Digital mammography. Left breast, CC projection. 34-year-old patient.
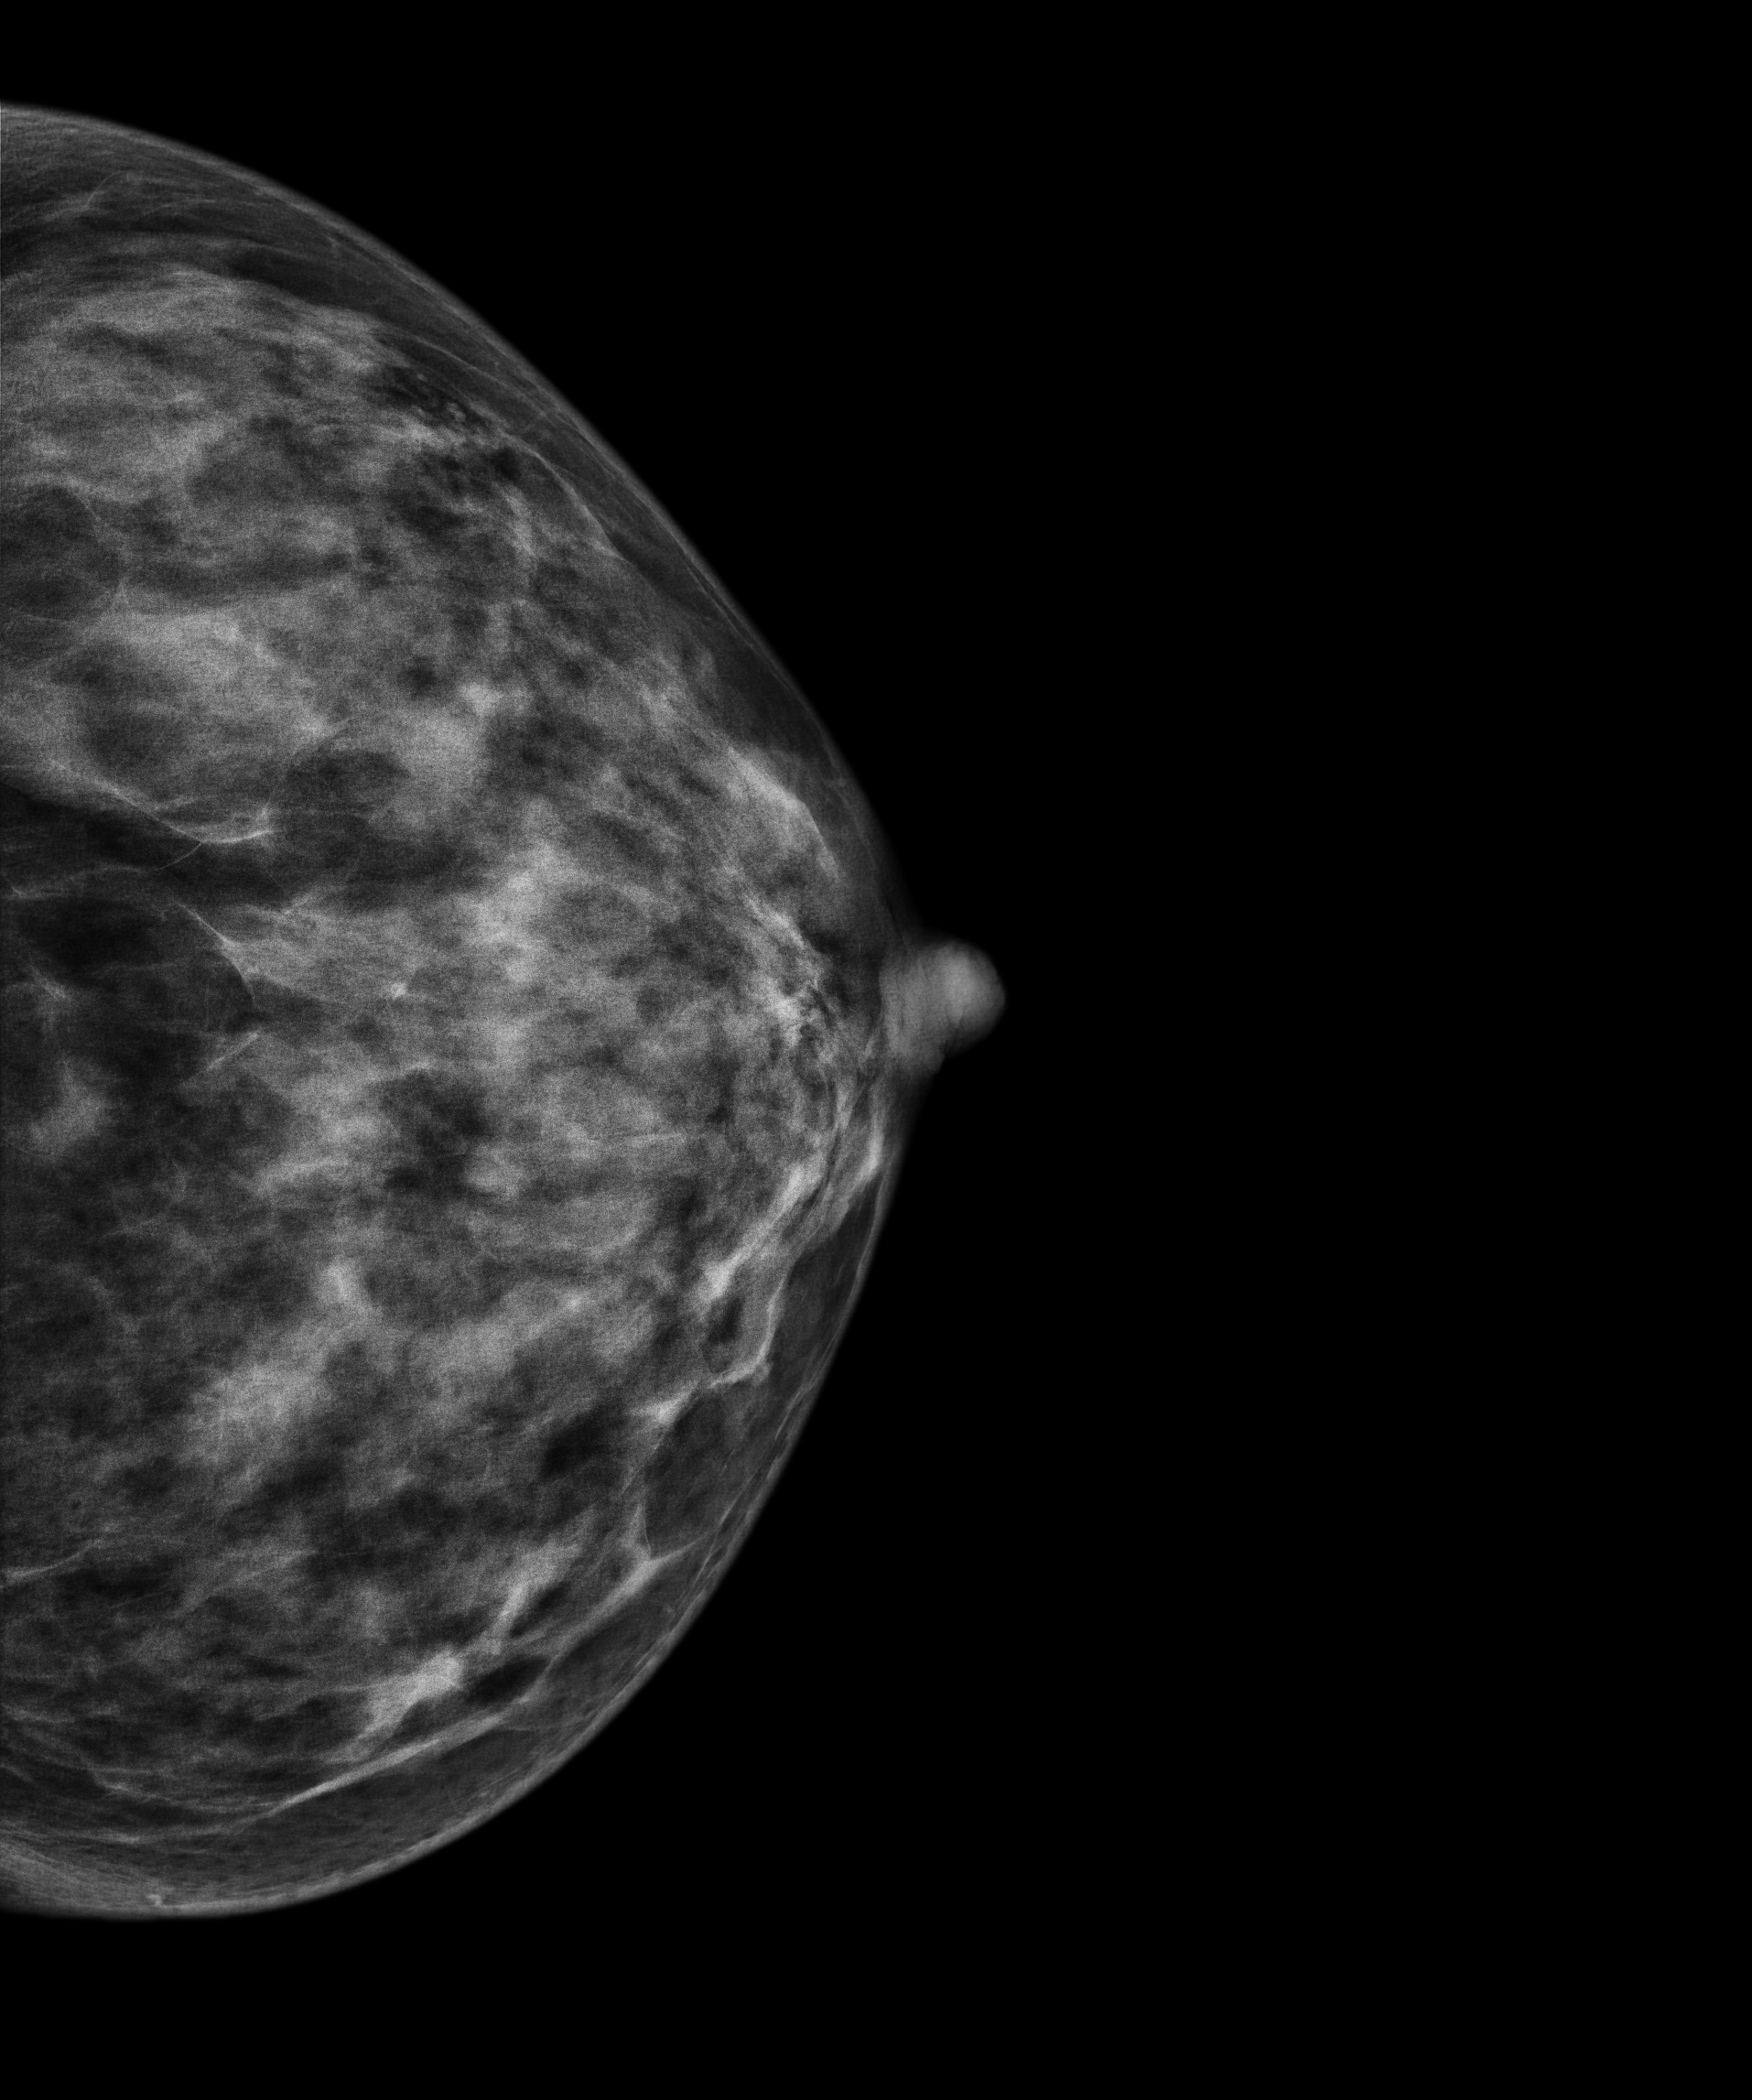
This breast has a mass, histologically confirmed benign.